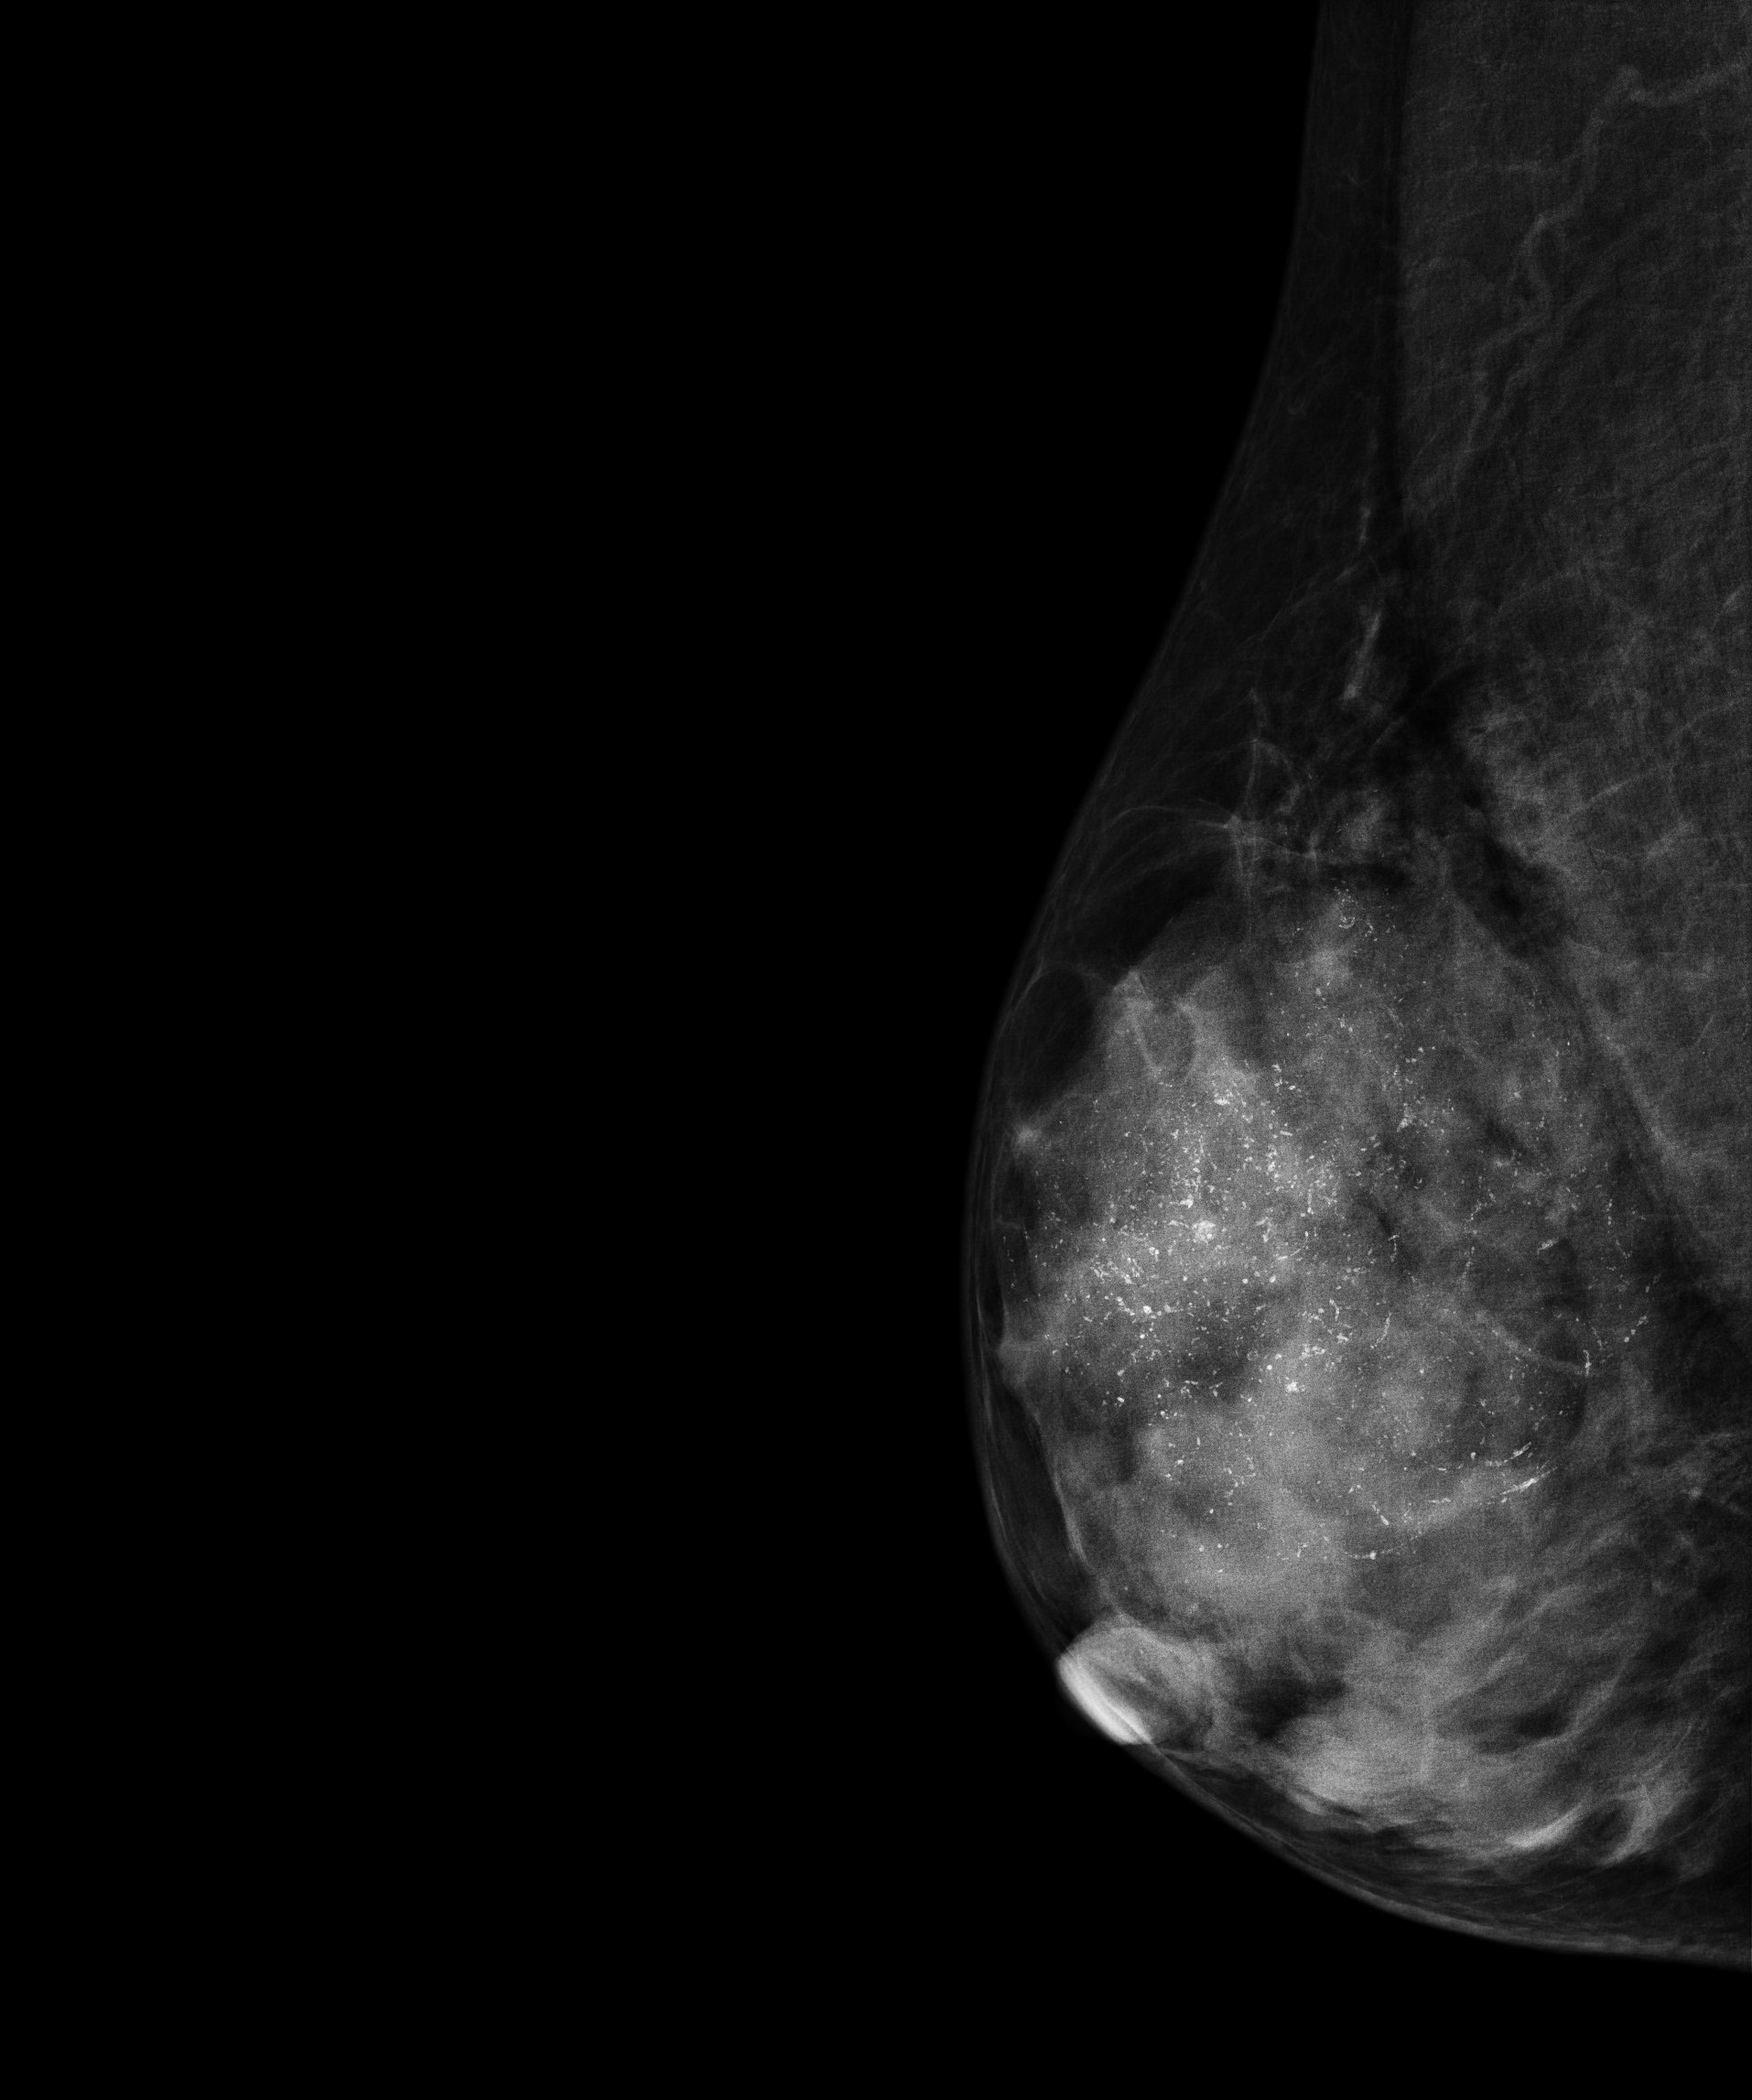
Right-breast mammogram, medio-lateral oblique. 48-year-old patient.
This breast has calcifications, pathology-confirmed malignant. Molecular subtype: HER2-enriched.